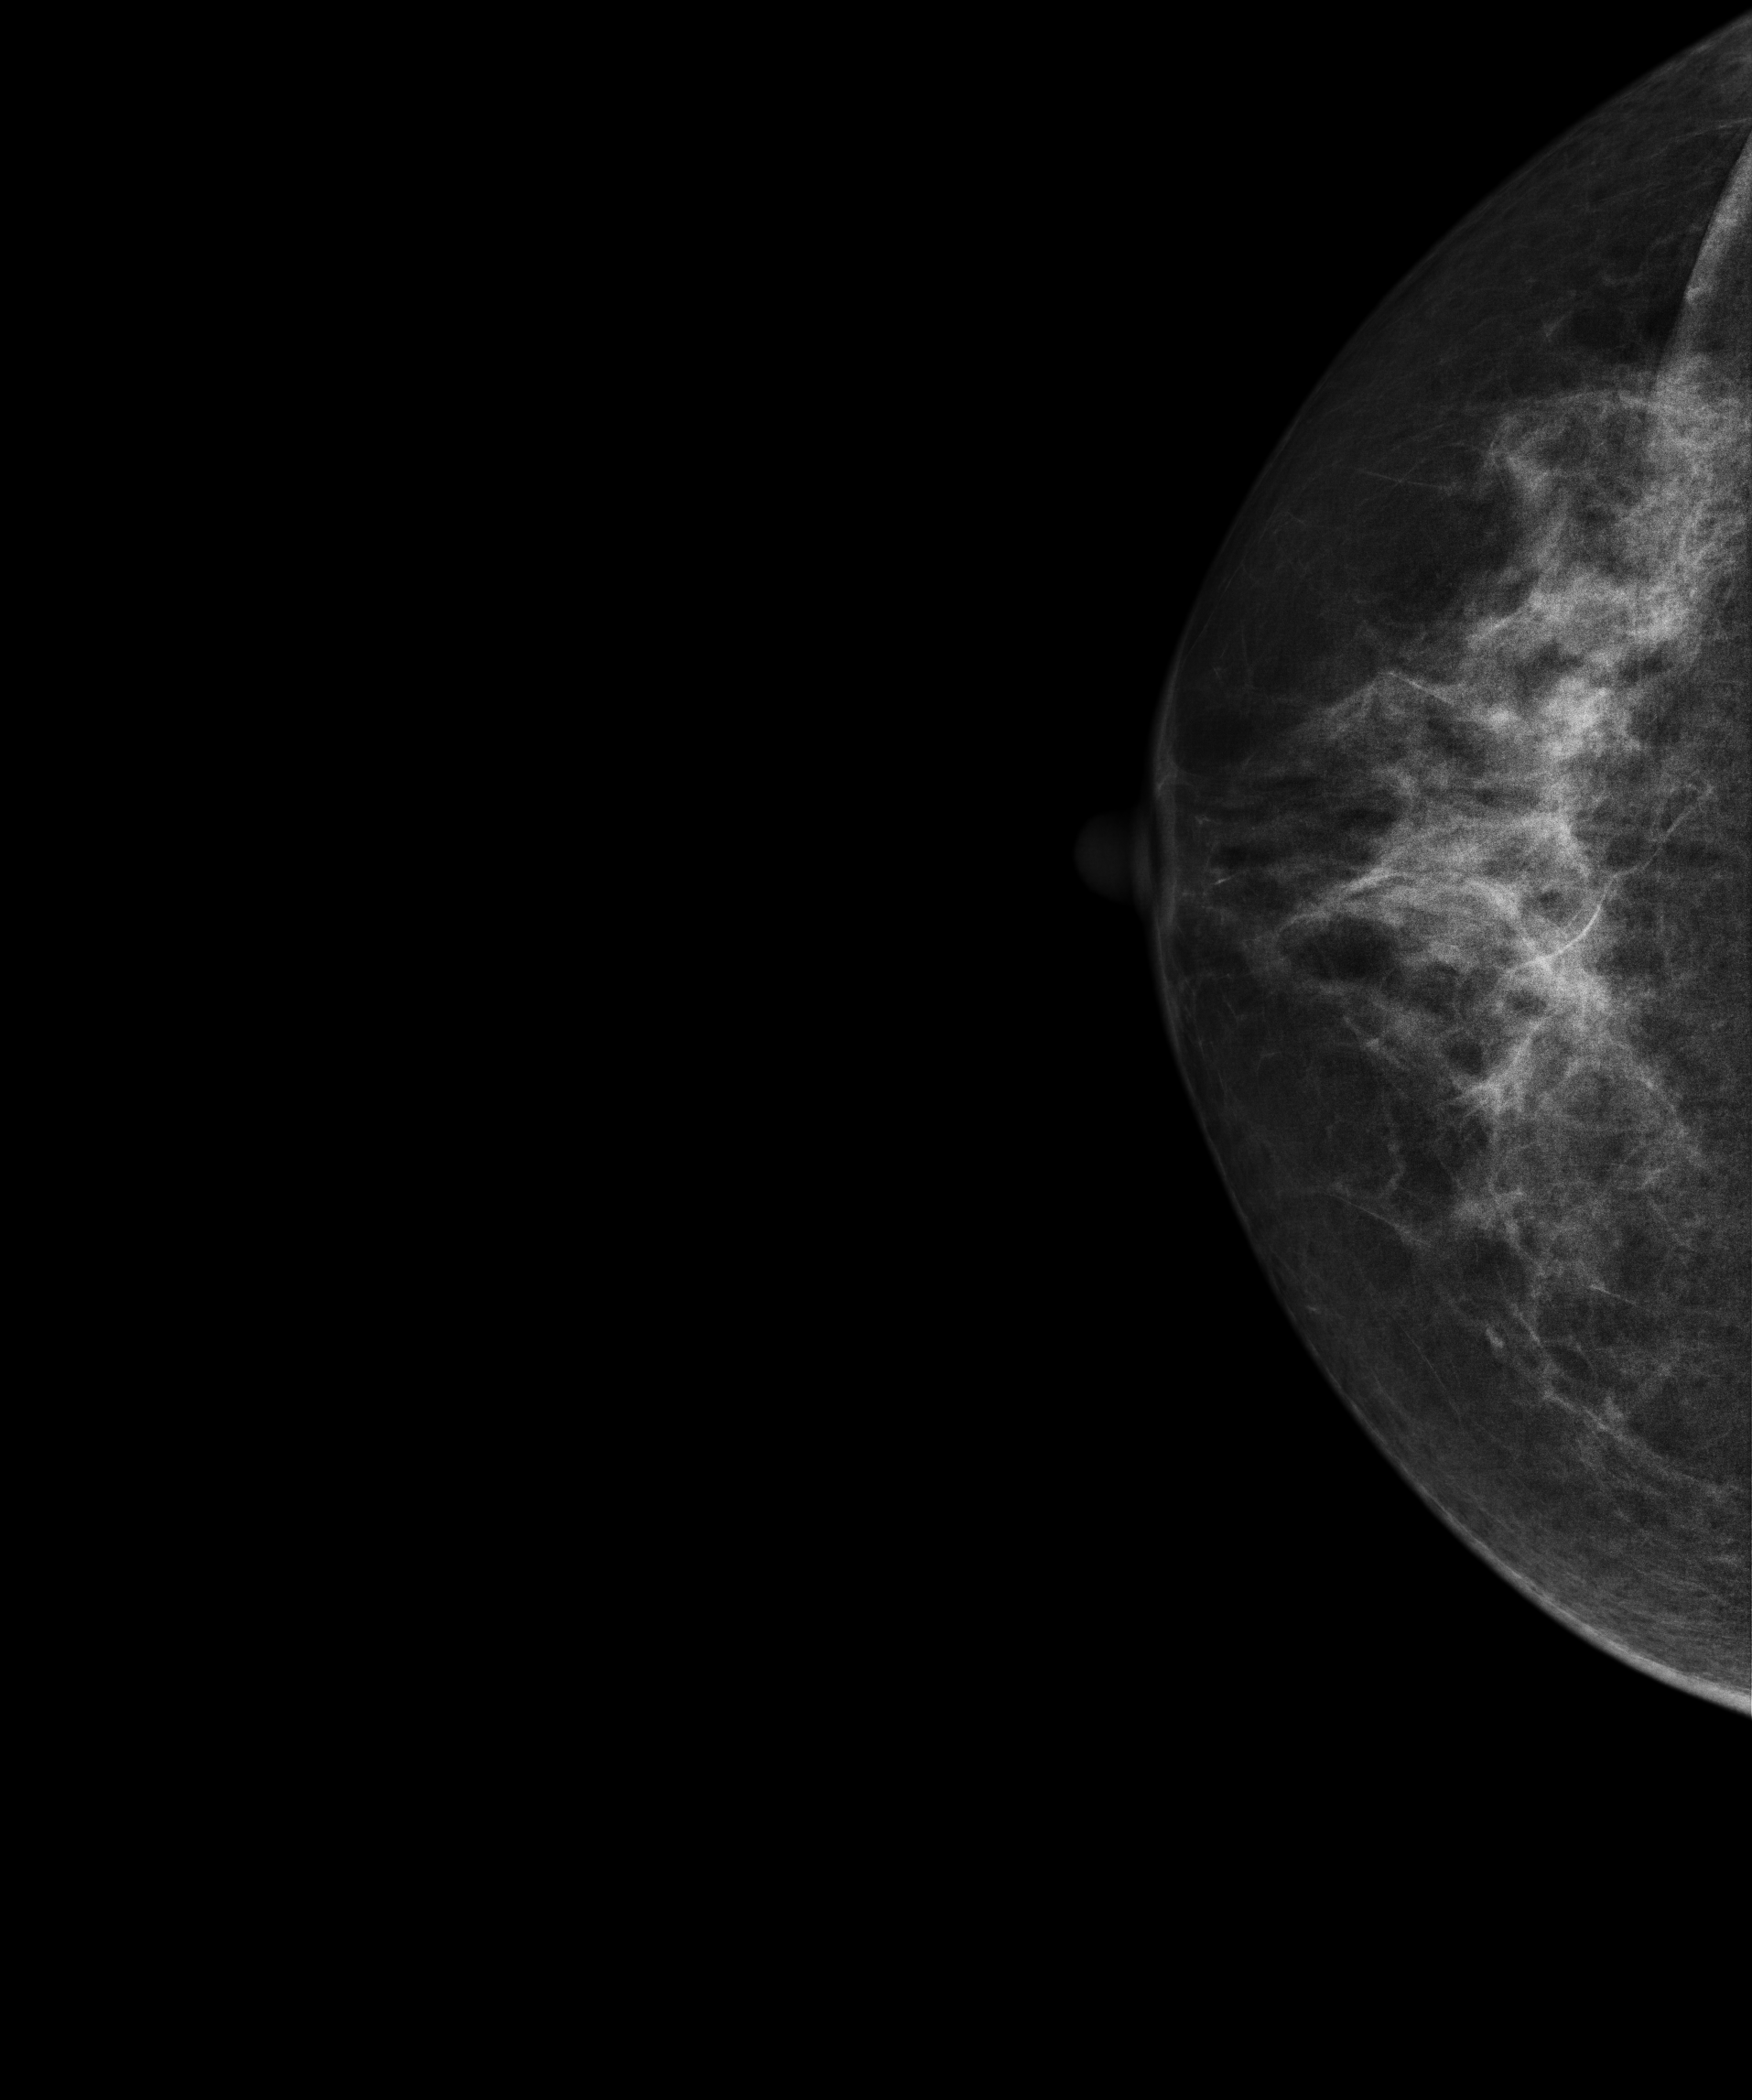
Right-breast mammogram, cranio-caudal. Patient age 62.
Contralateral breast — no documented abnormality on this side.